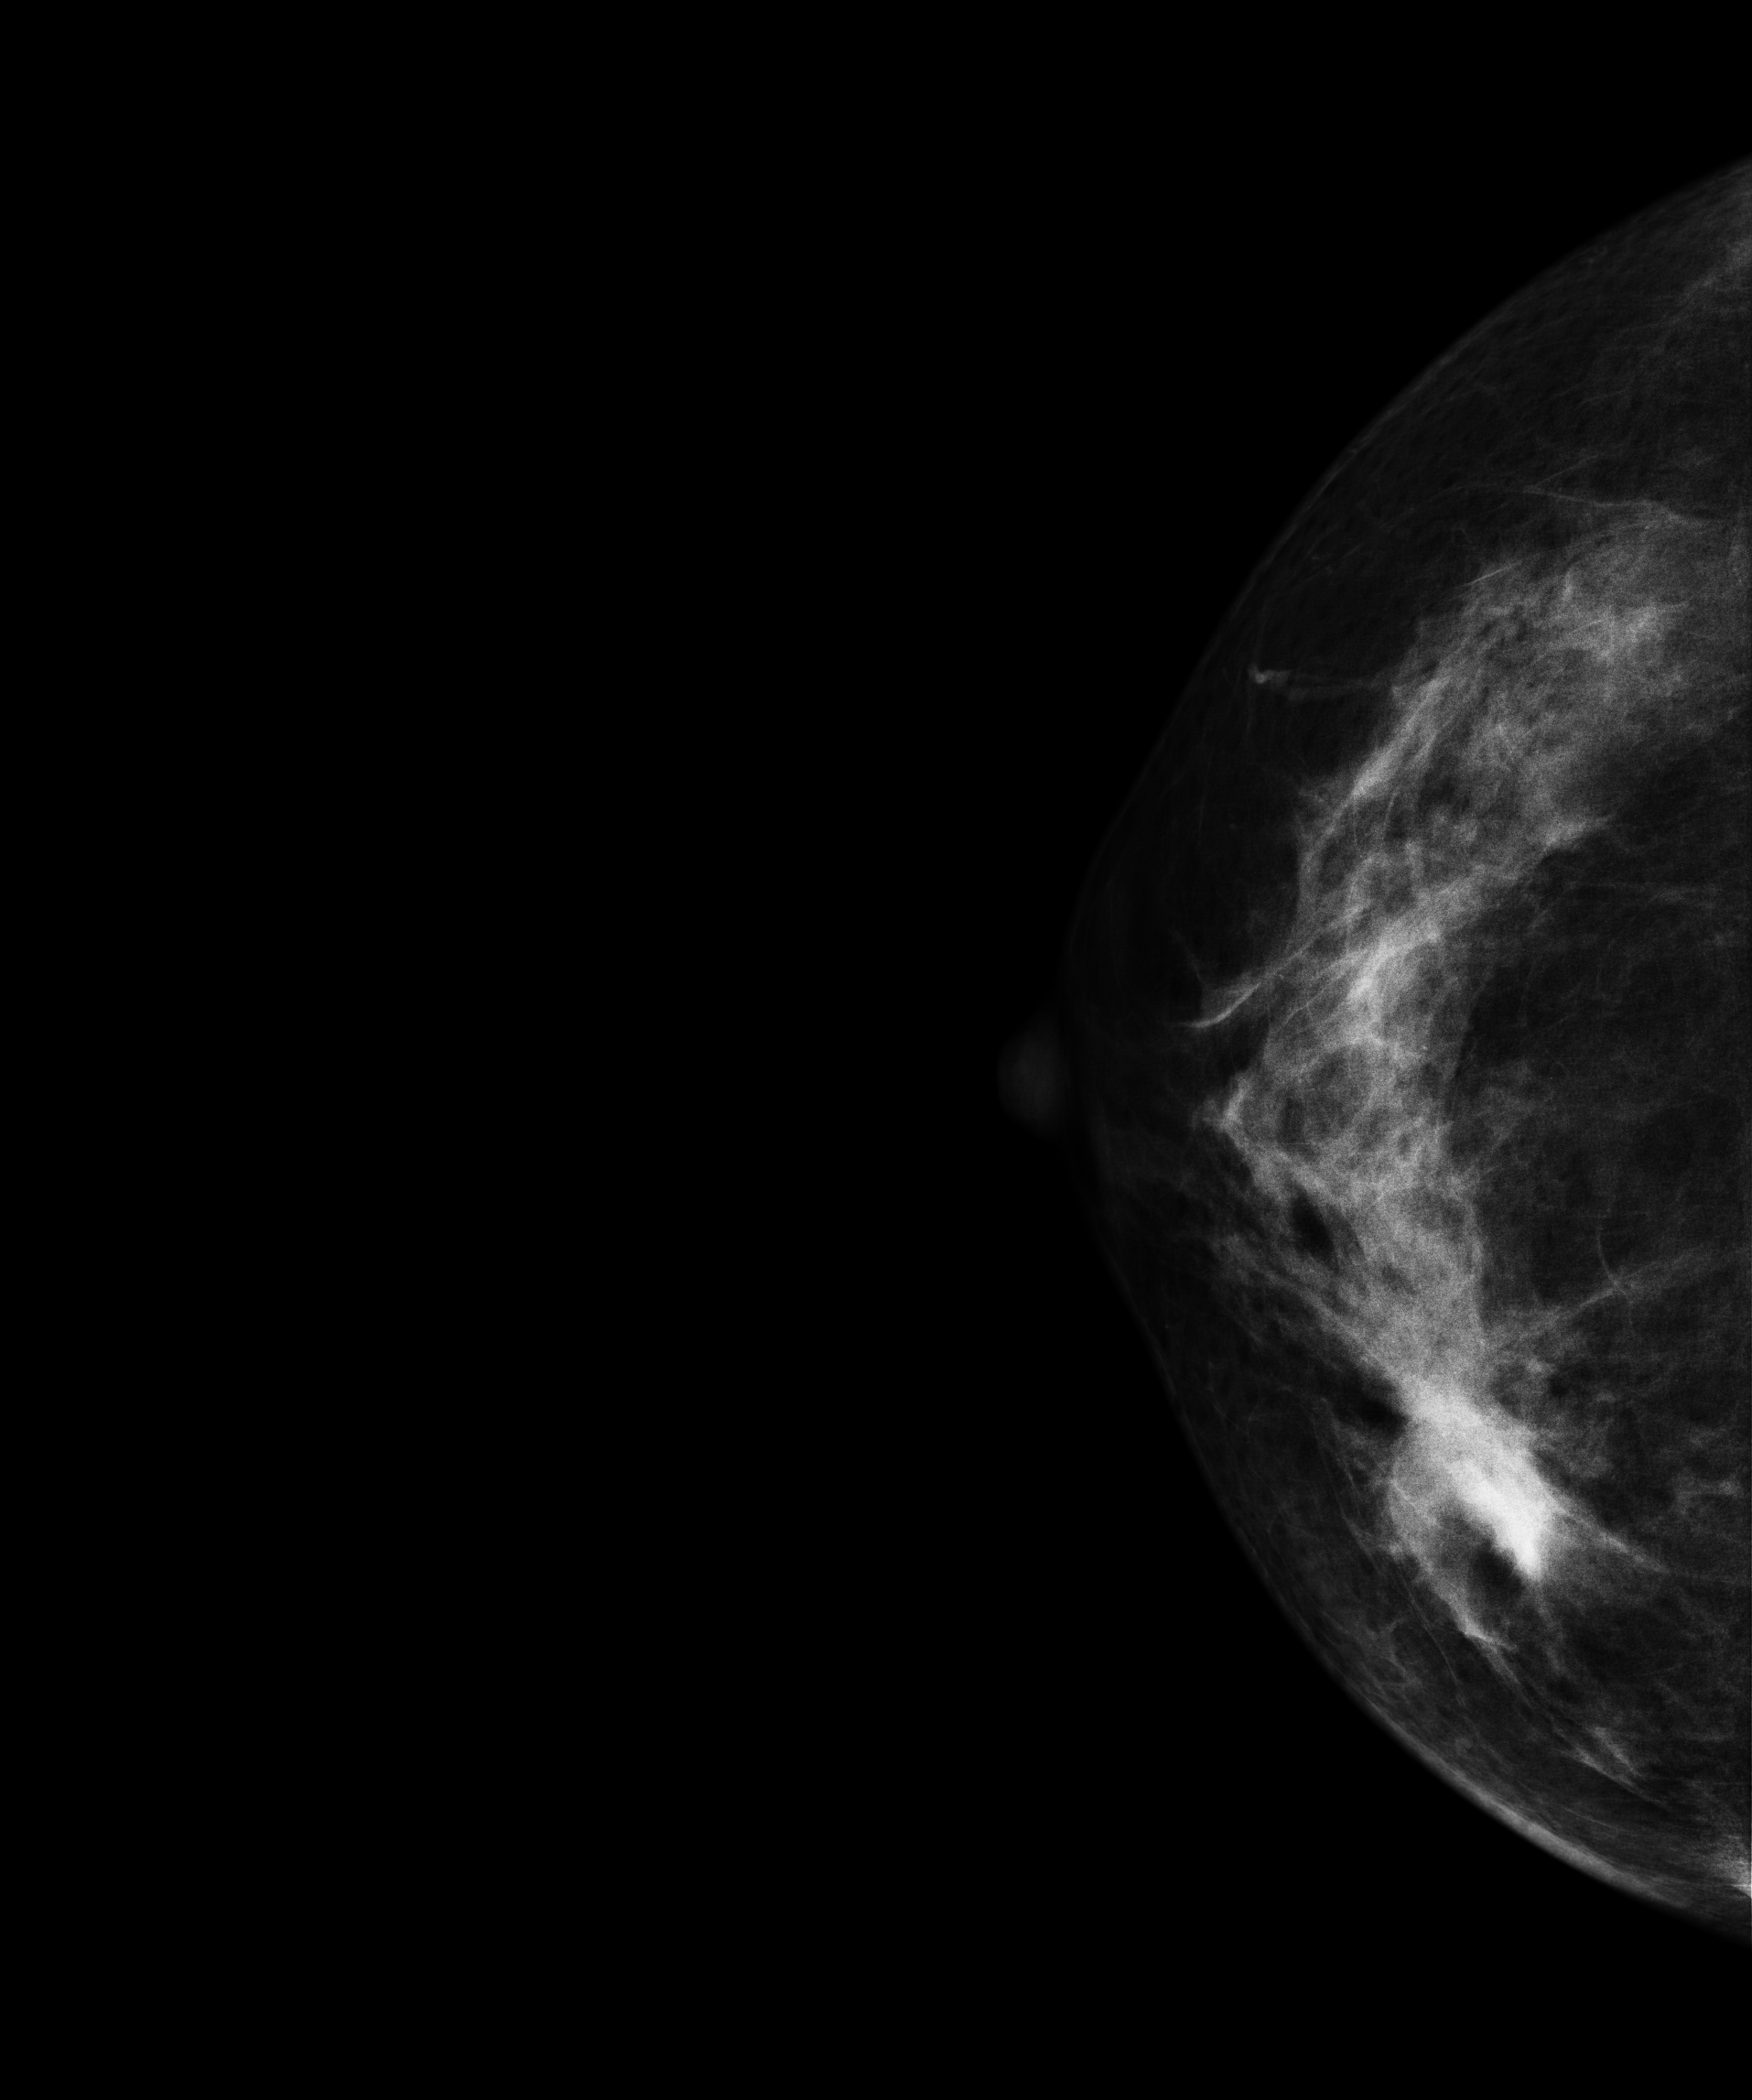
Mammogram, right breast, CC view. Patient age 45.
This breast has a mass, histologically confirmed malignant.